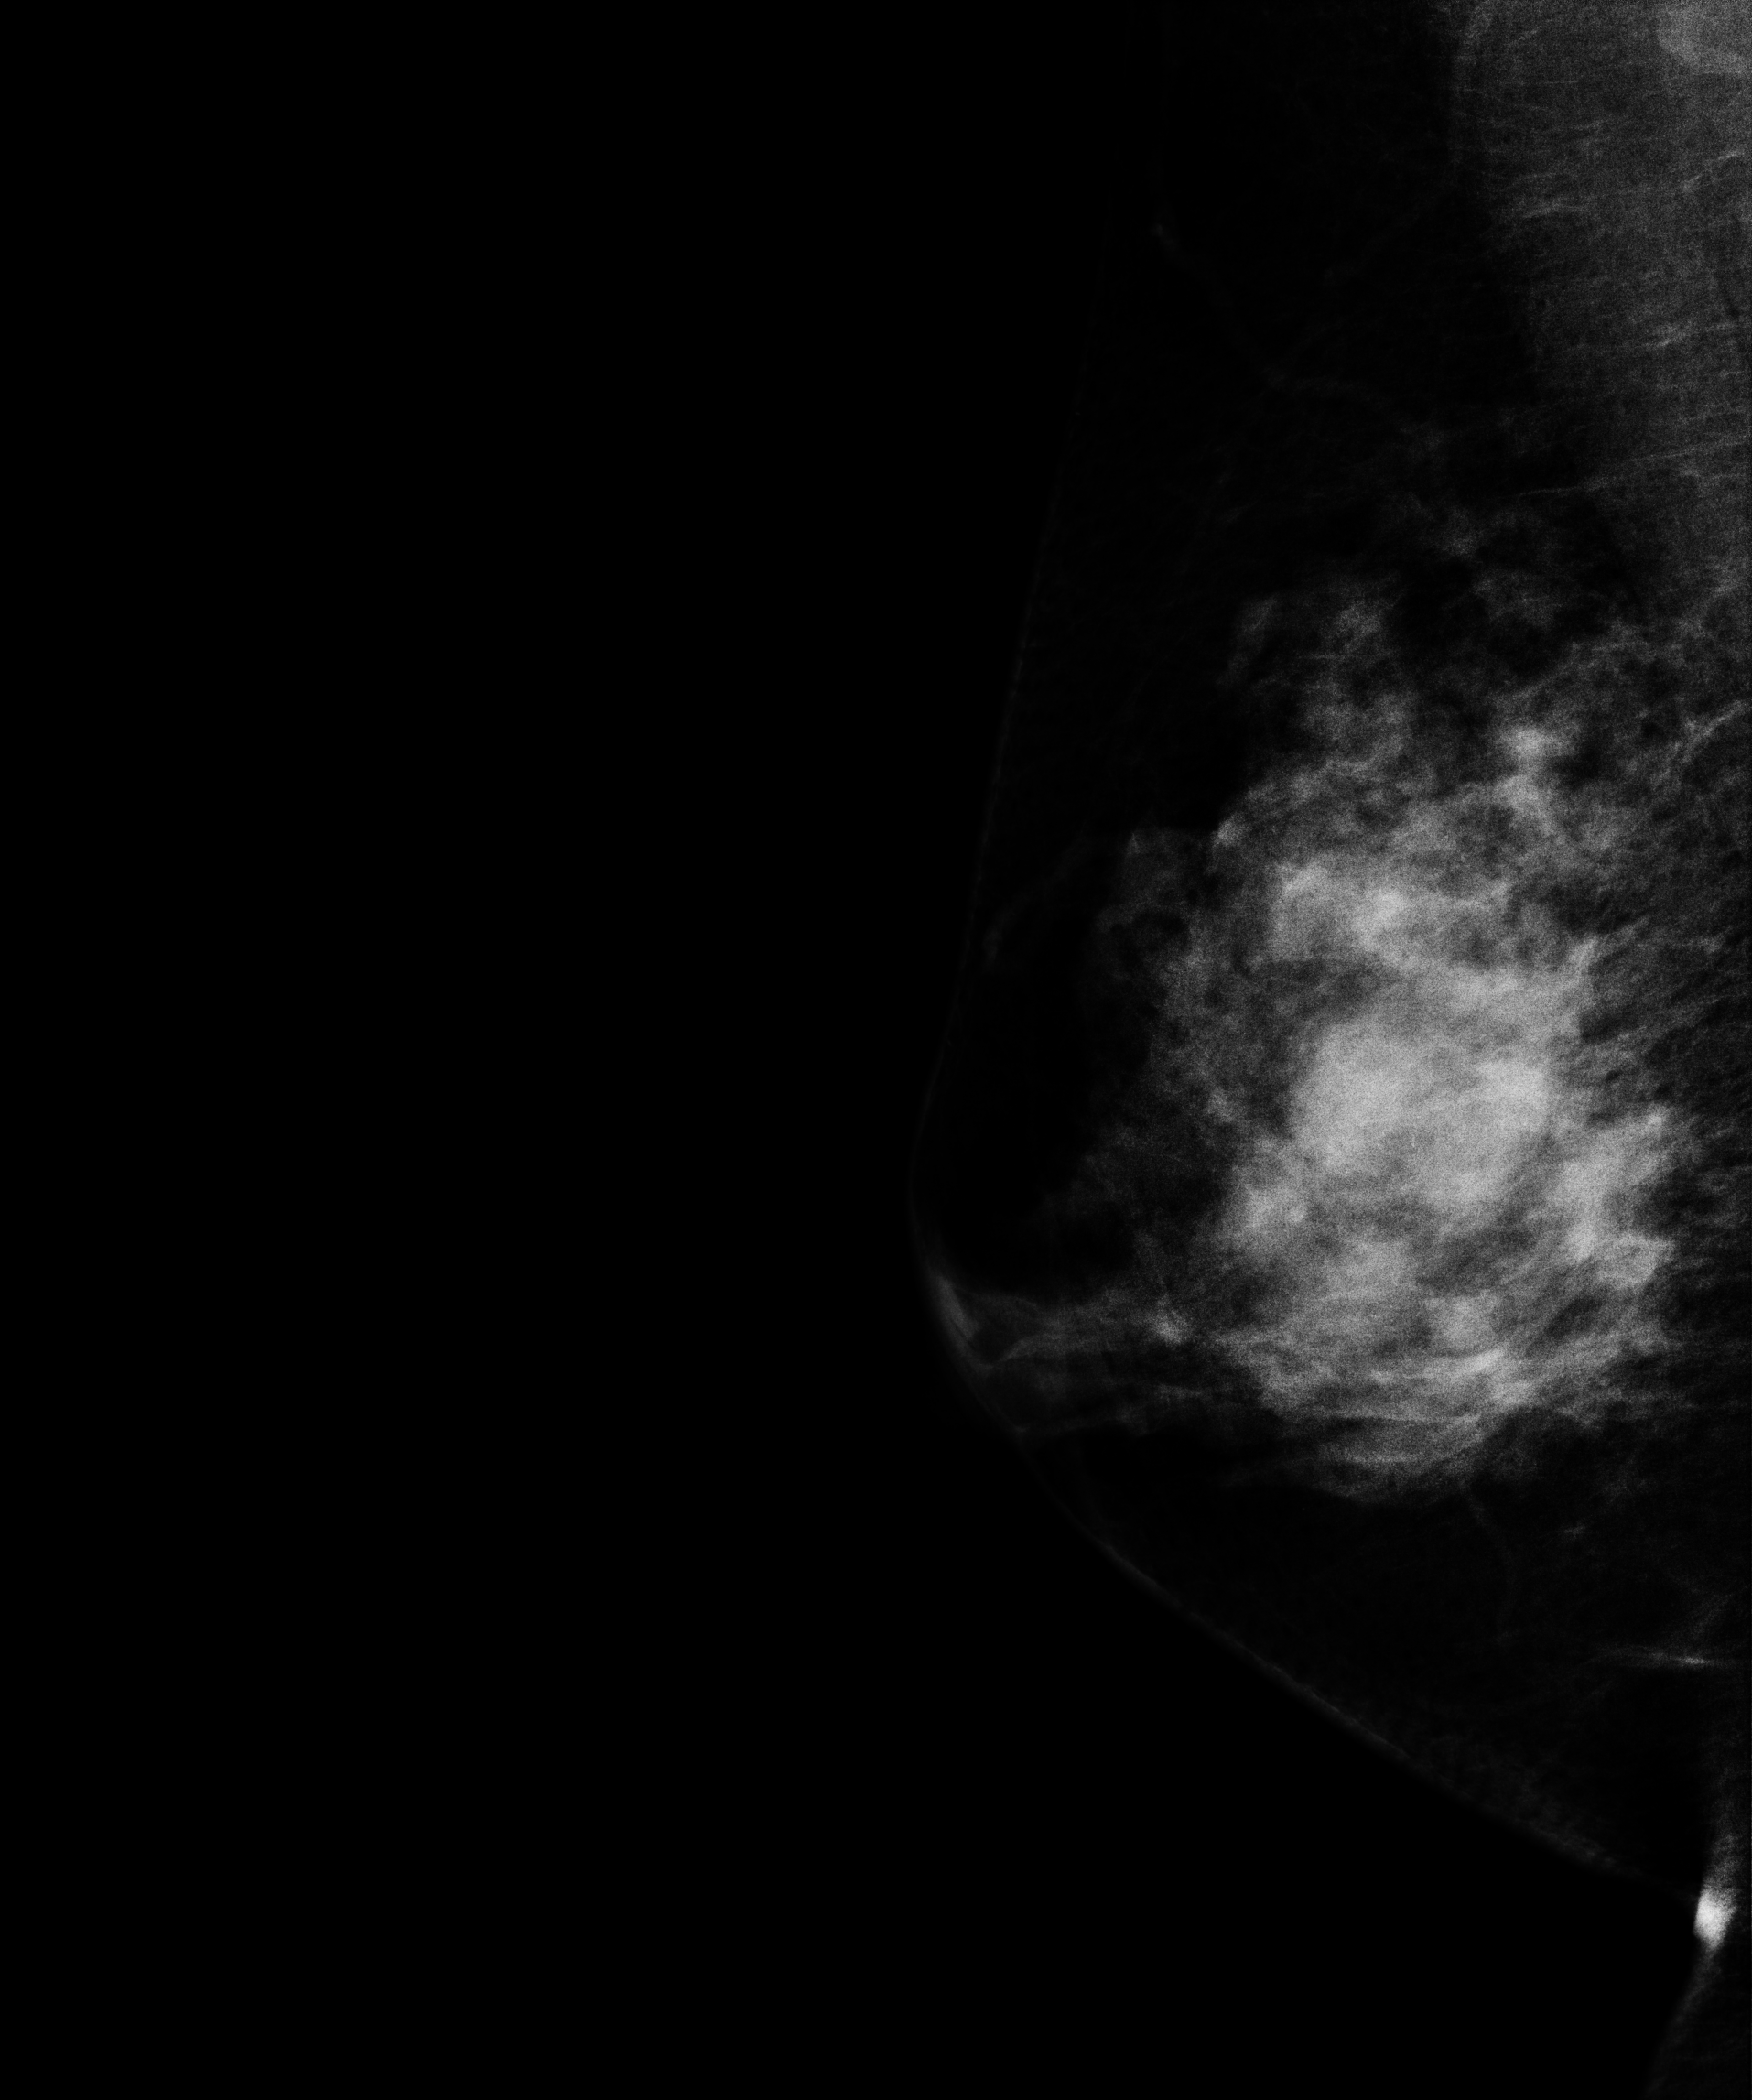
Medio-lateral oblique mammogram of the right breast. Patient age 53.
This breast has a mass, biopsy-proven malignant. Molecular subtype: luminal B.